CC mammogram of the left breast. 35-year-old patient.
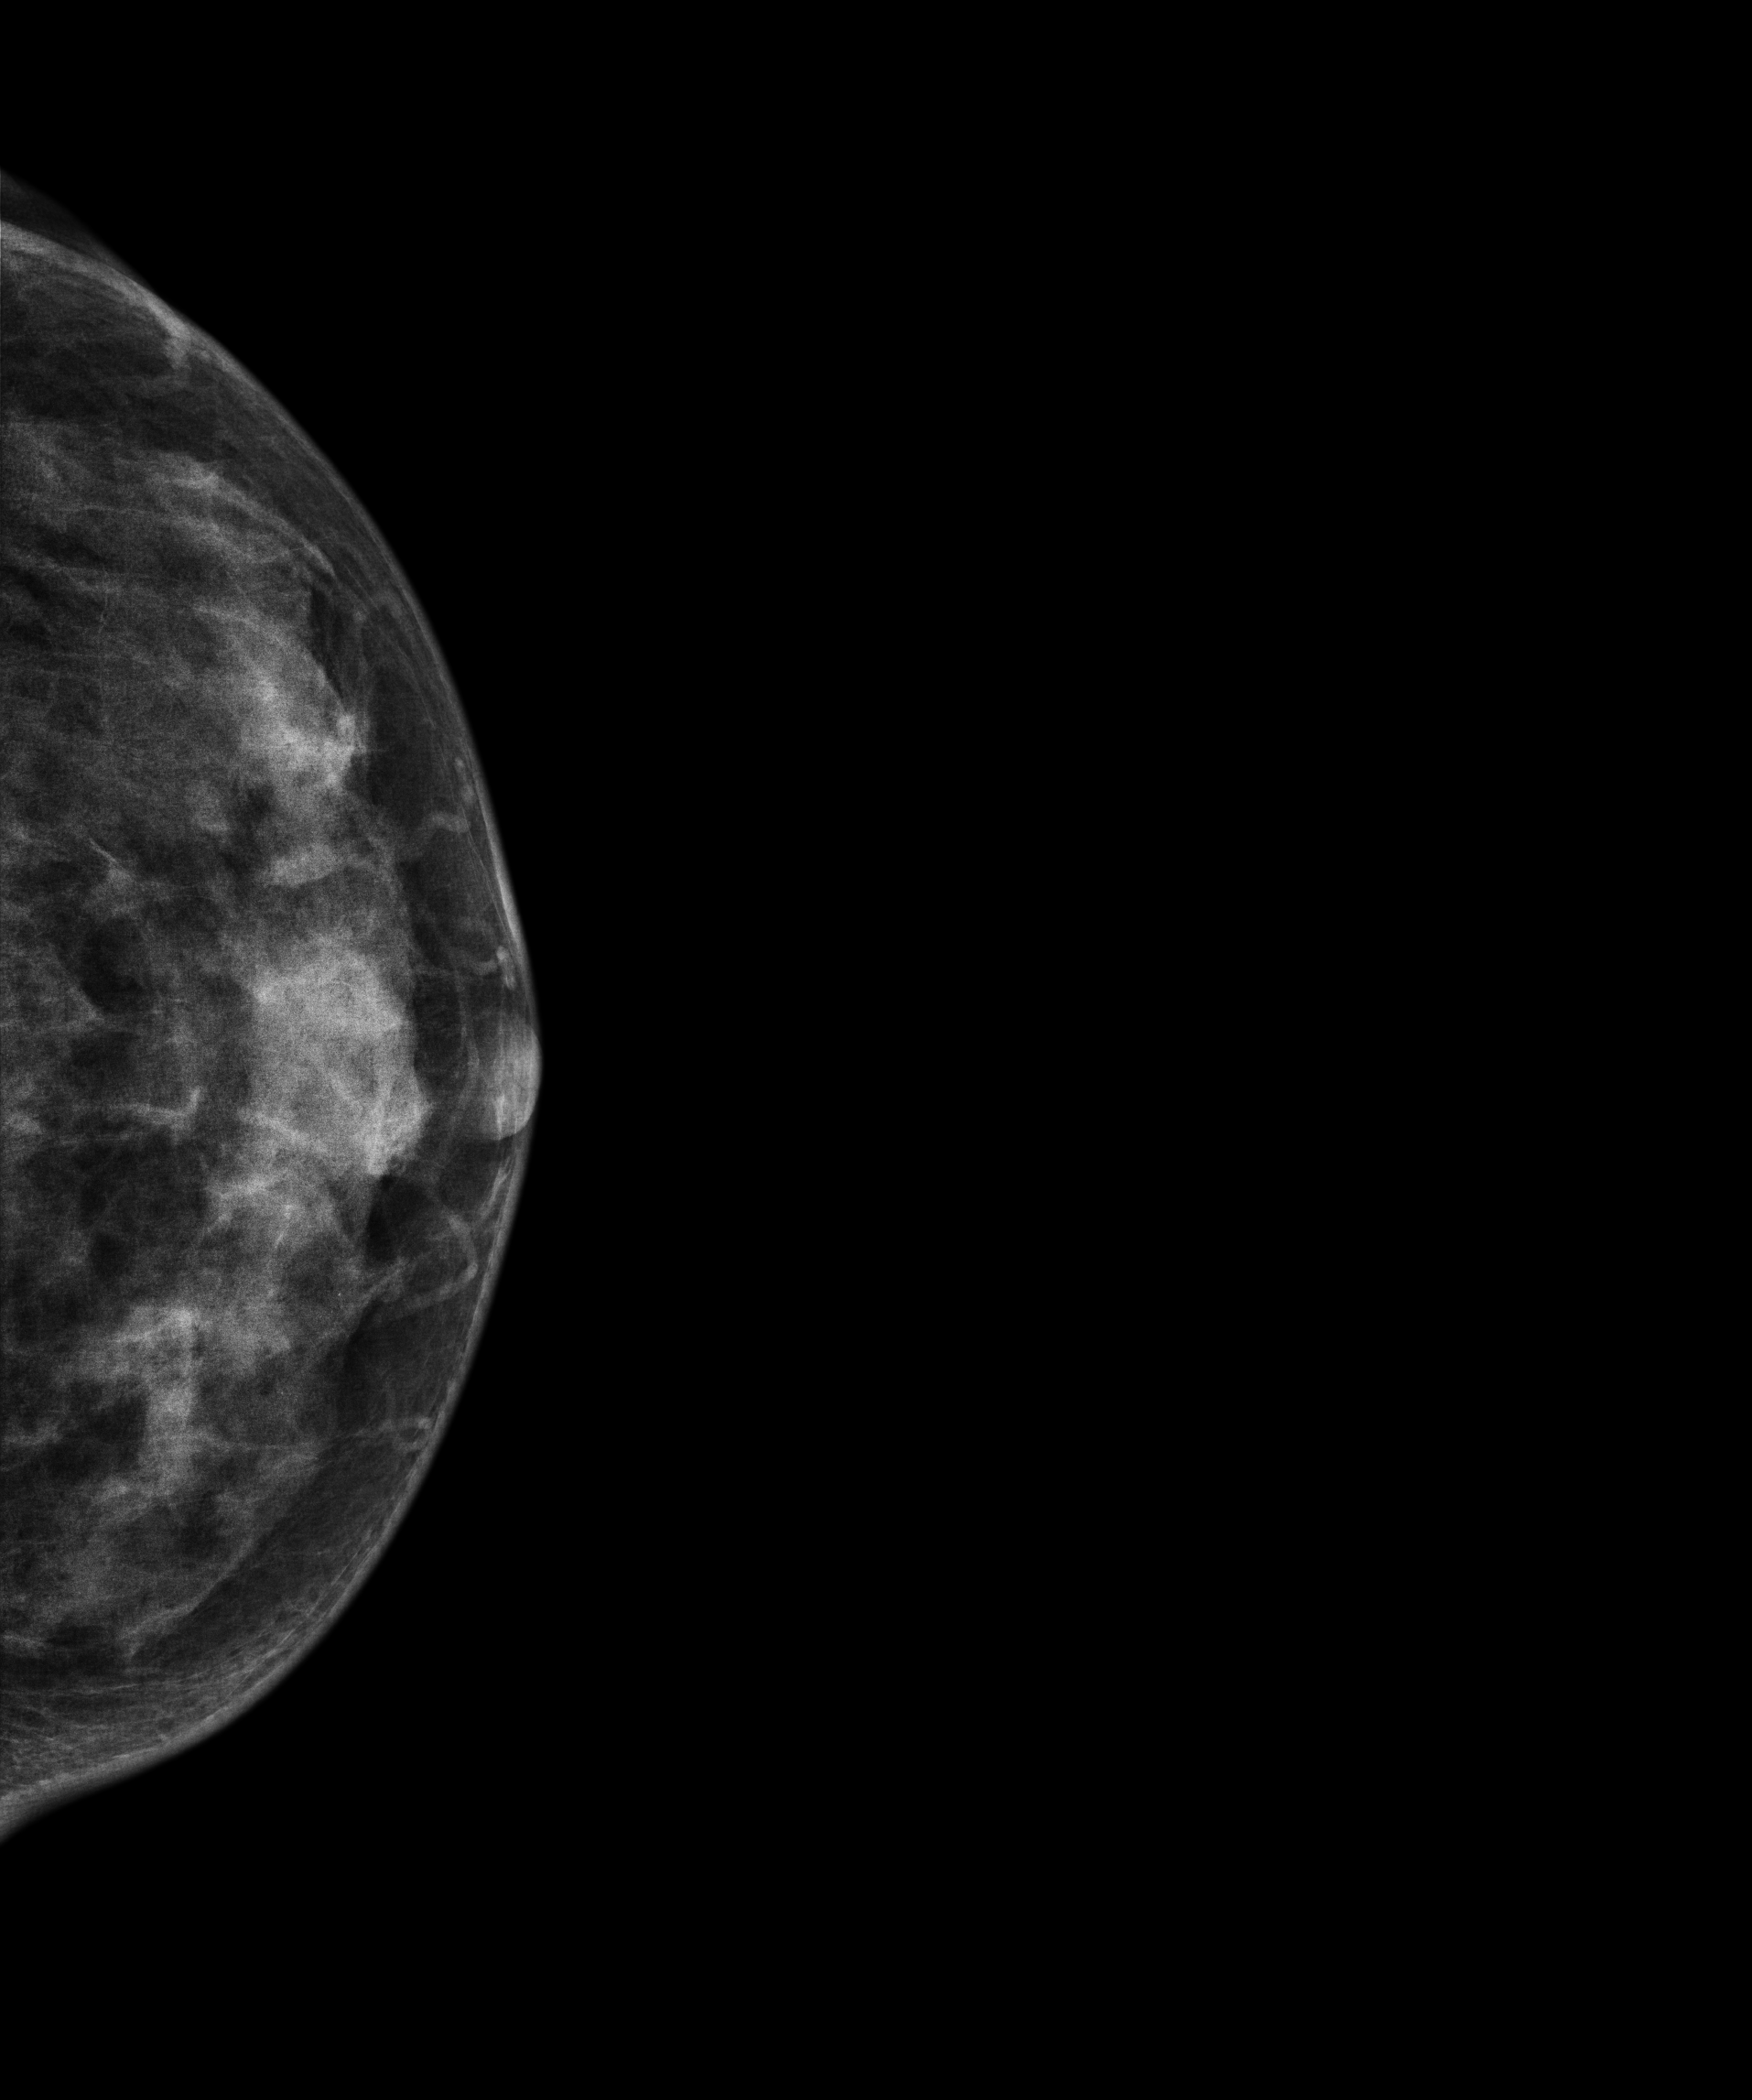
Contralateral breast — no documented abnormality on this side.